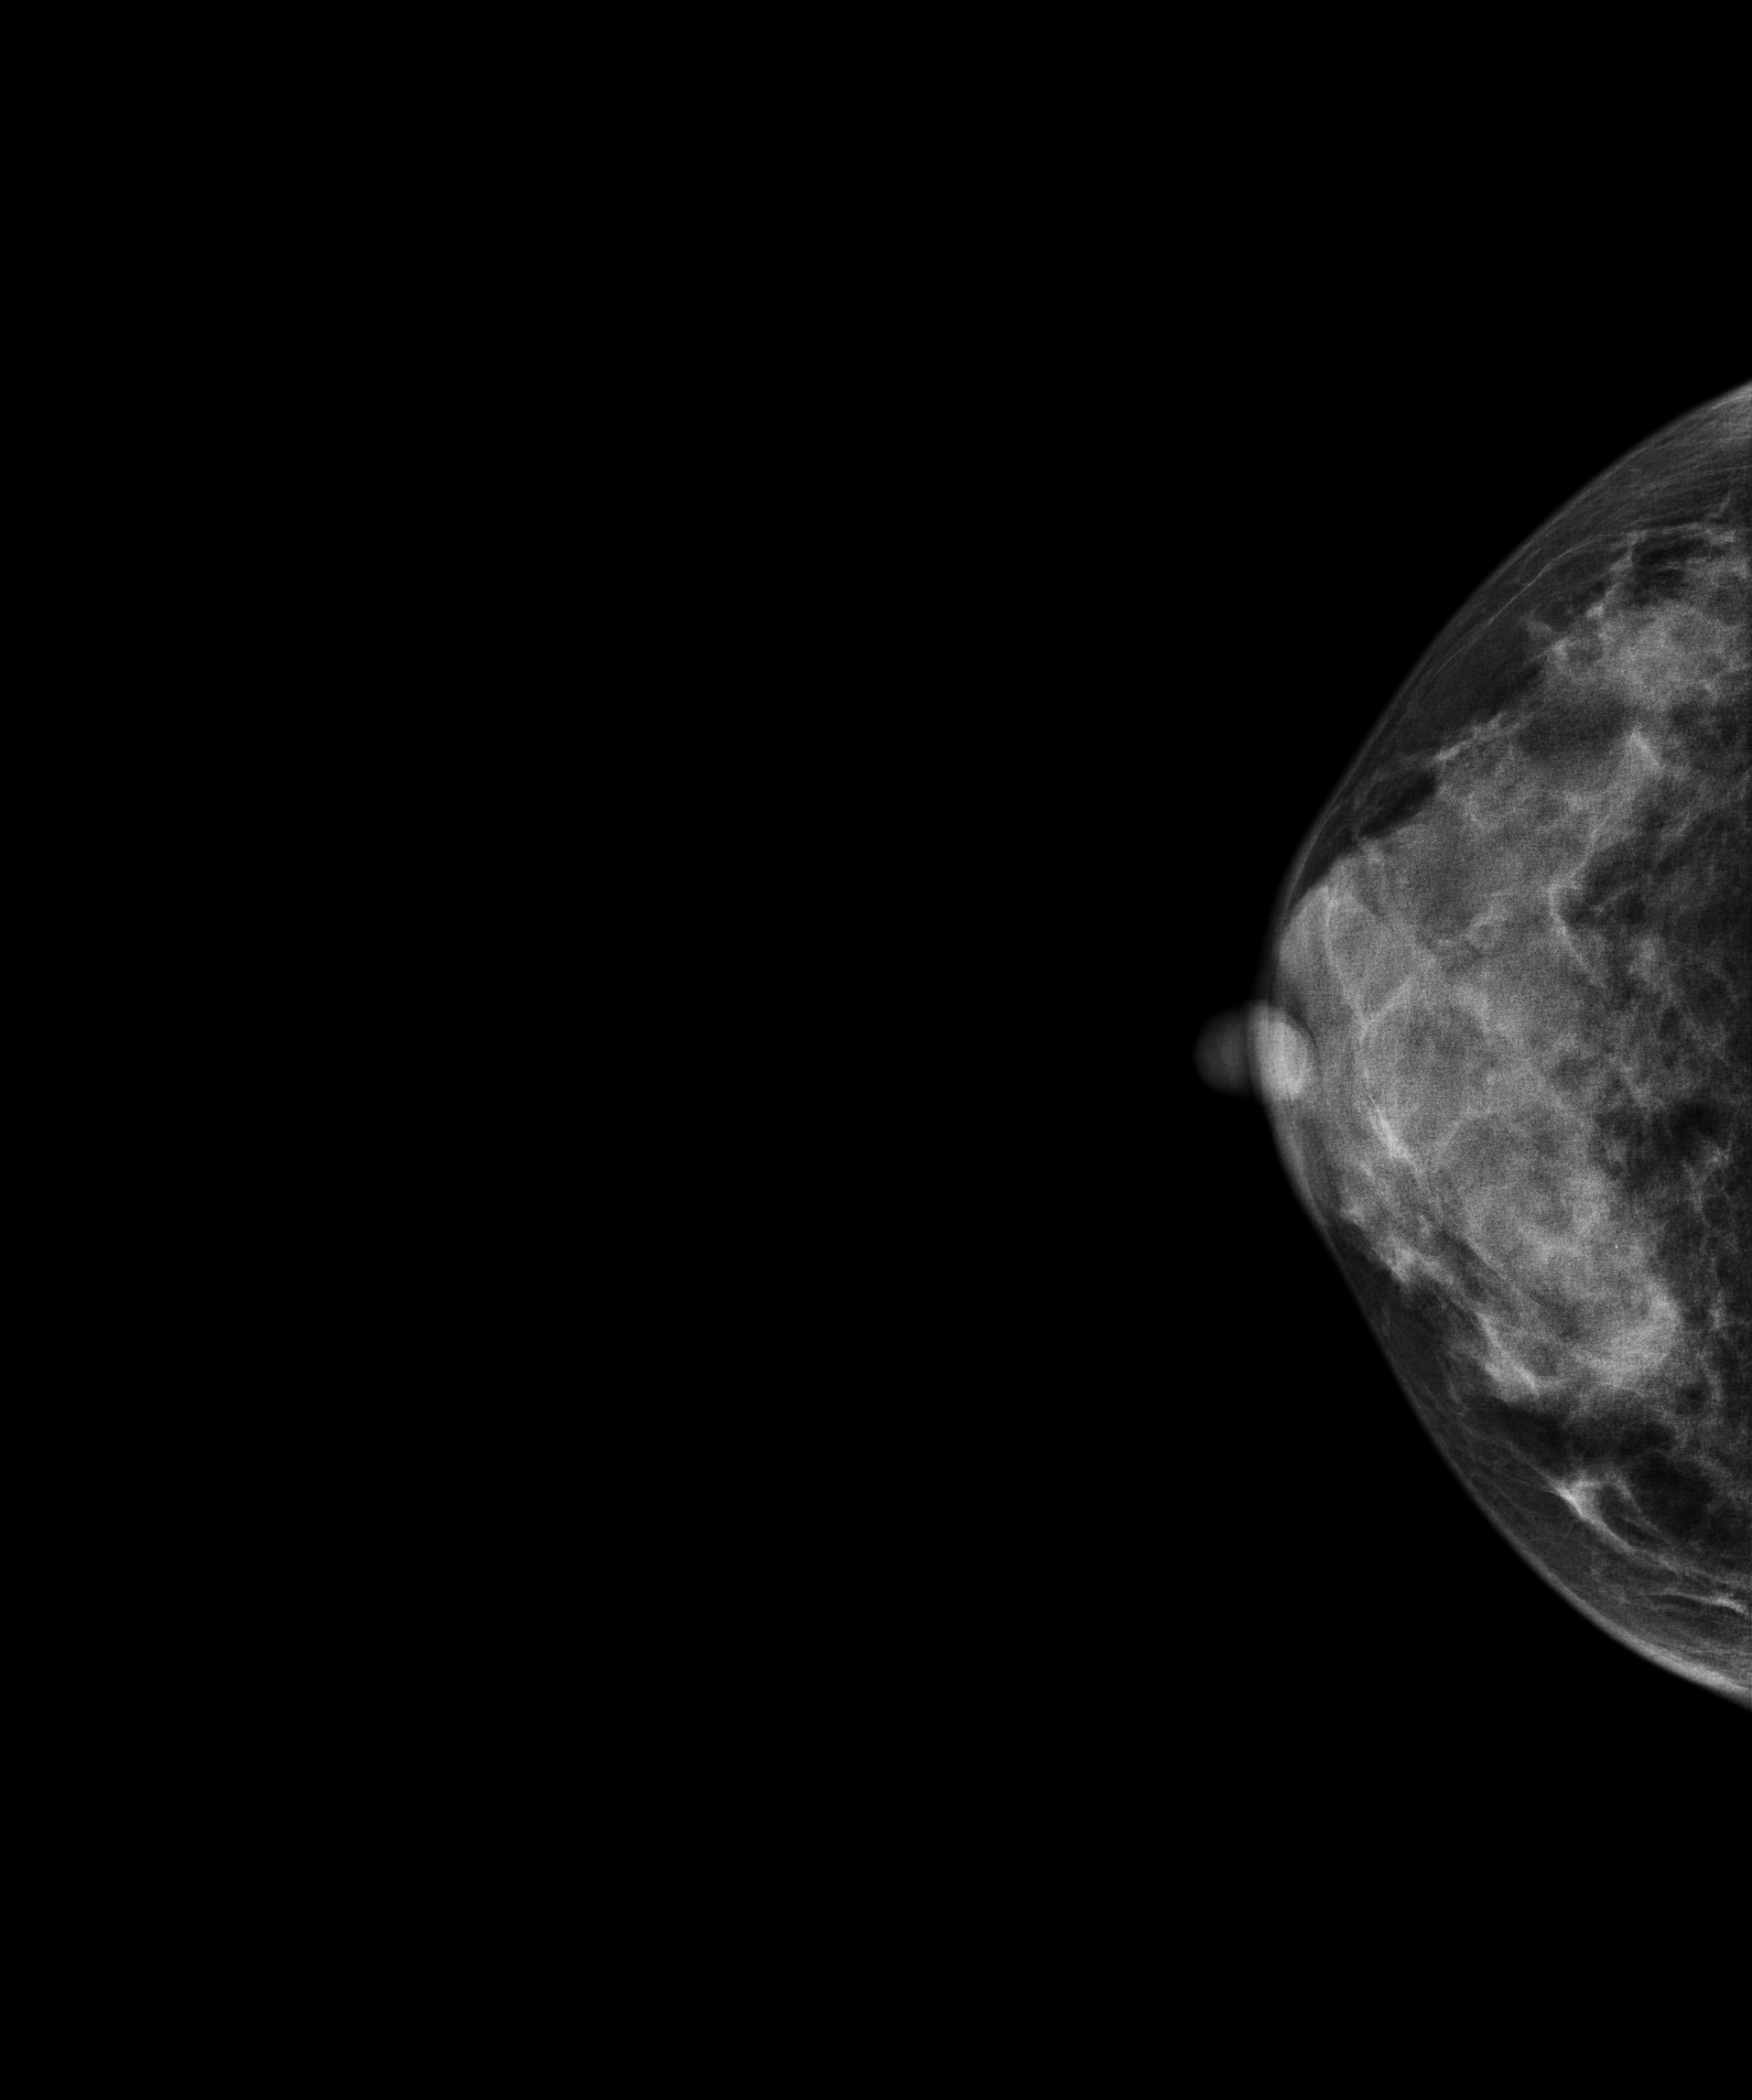
CC mammogram of the right breast. Patient age 50.
Contralateral breast — no documented abnormality on this side.